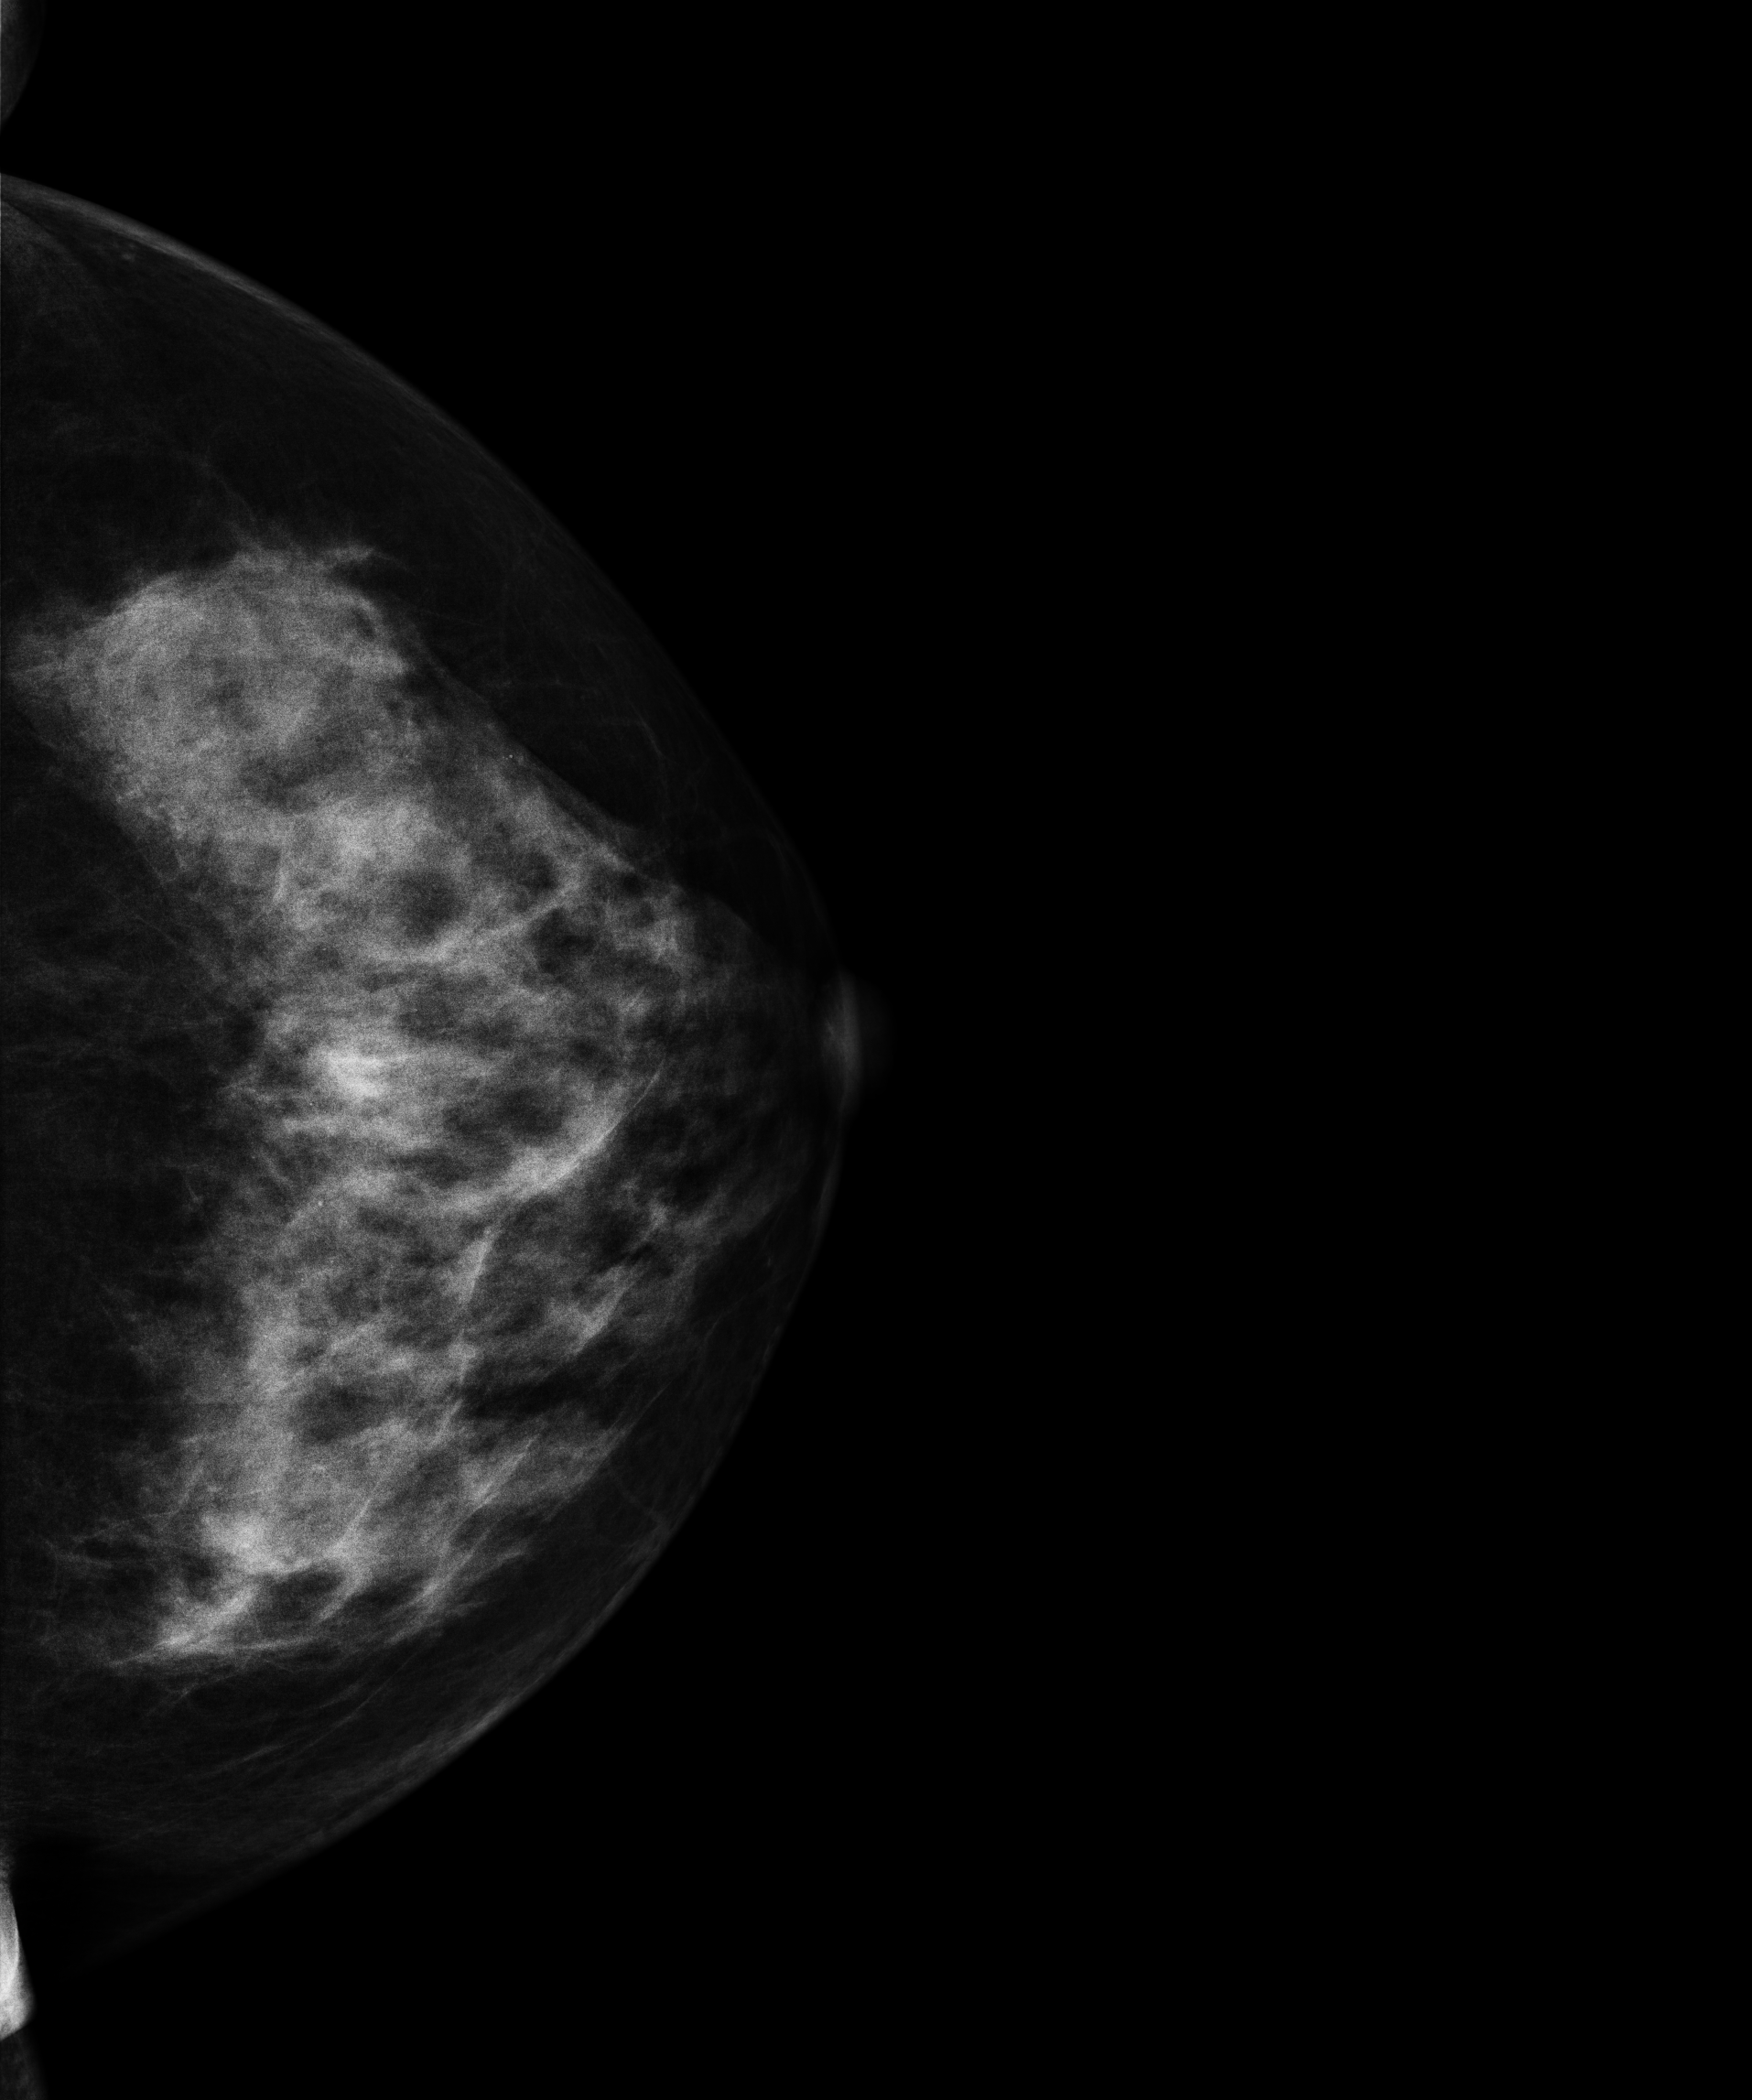
Cranio-caudal mammogram of the left breast. 51 y/o patient.
Contralateral breast — no documented abnormality on this side.